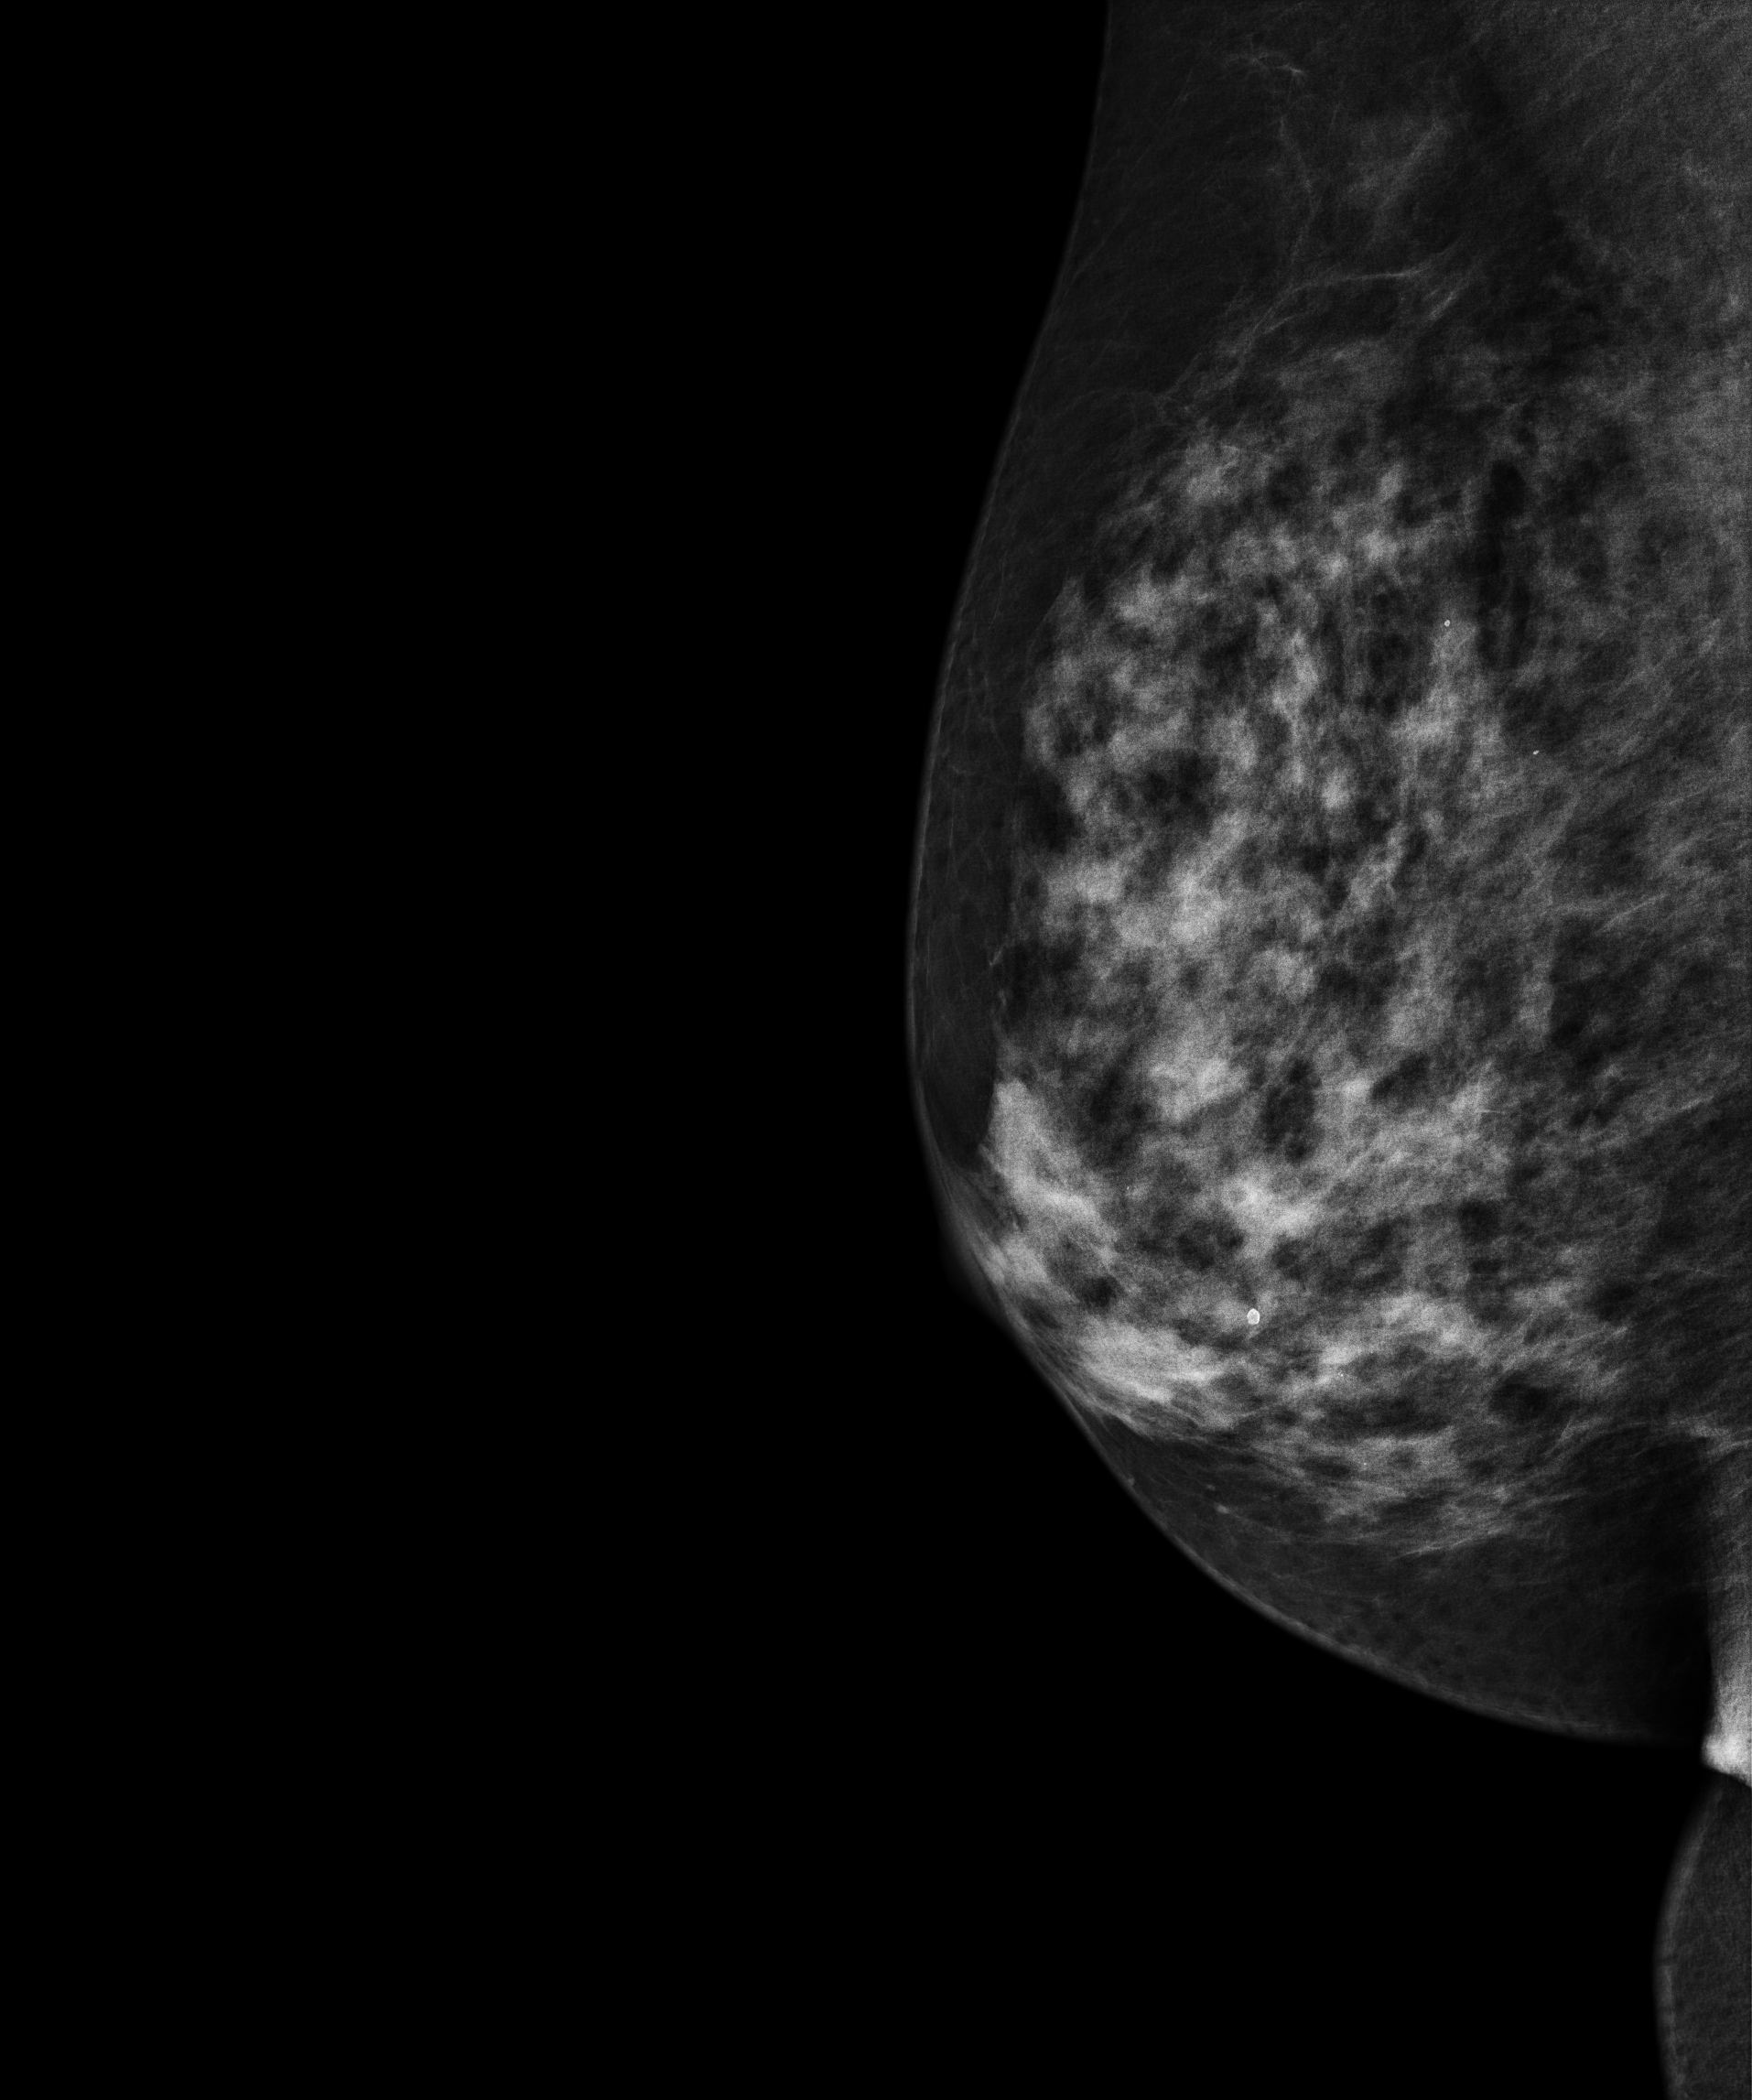
Medio-lateral oblique mammogram of the right breast. 67-year-old patient.
Contralateral breast — no documented abnormality on this side.